Left-breast mammogram, medio-lateral oblique. 29 y/o patient.
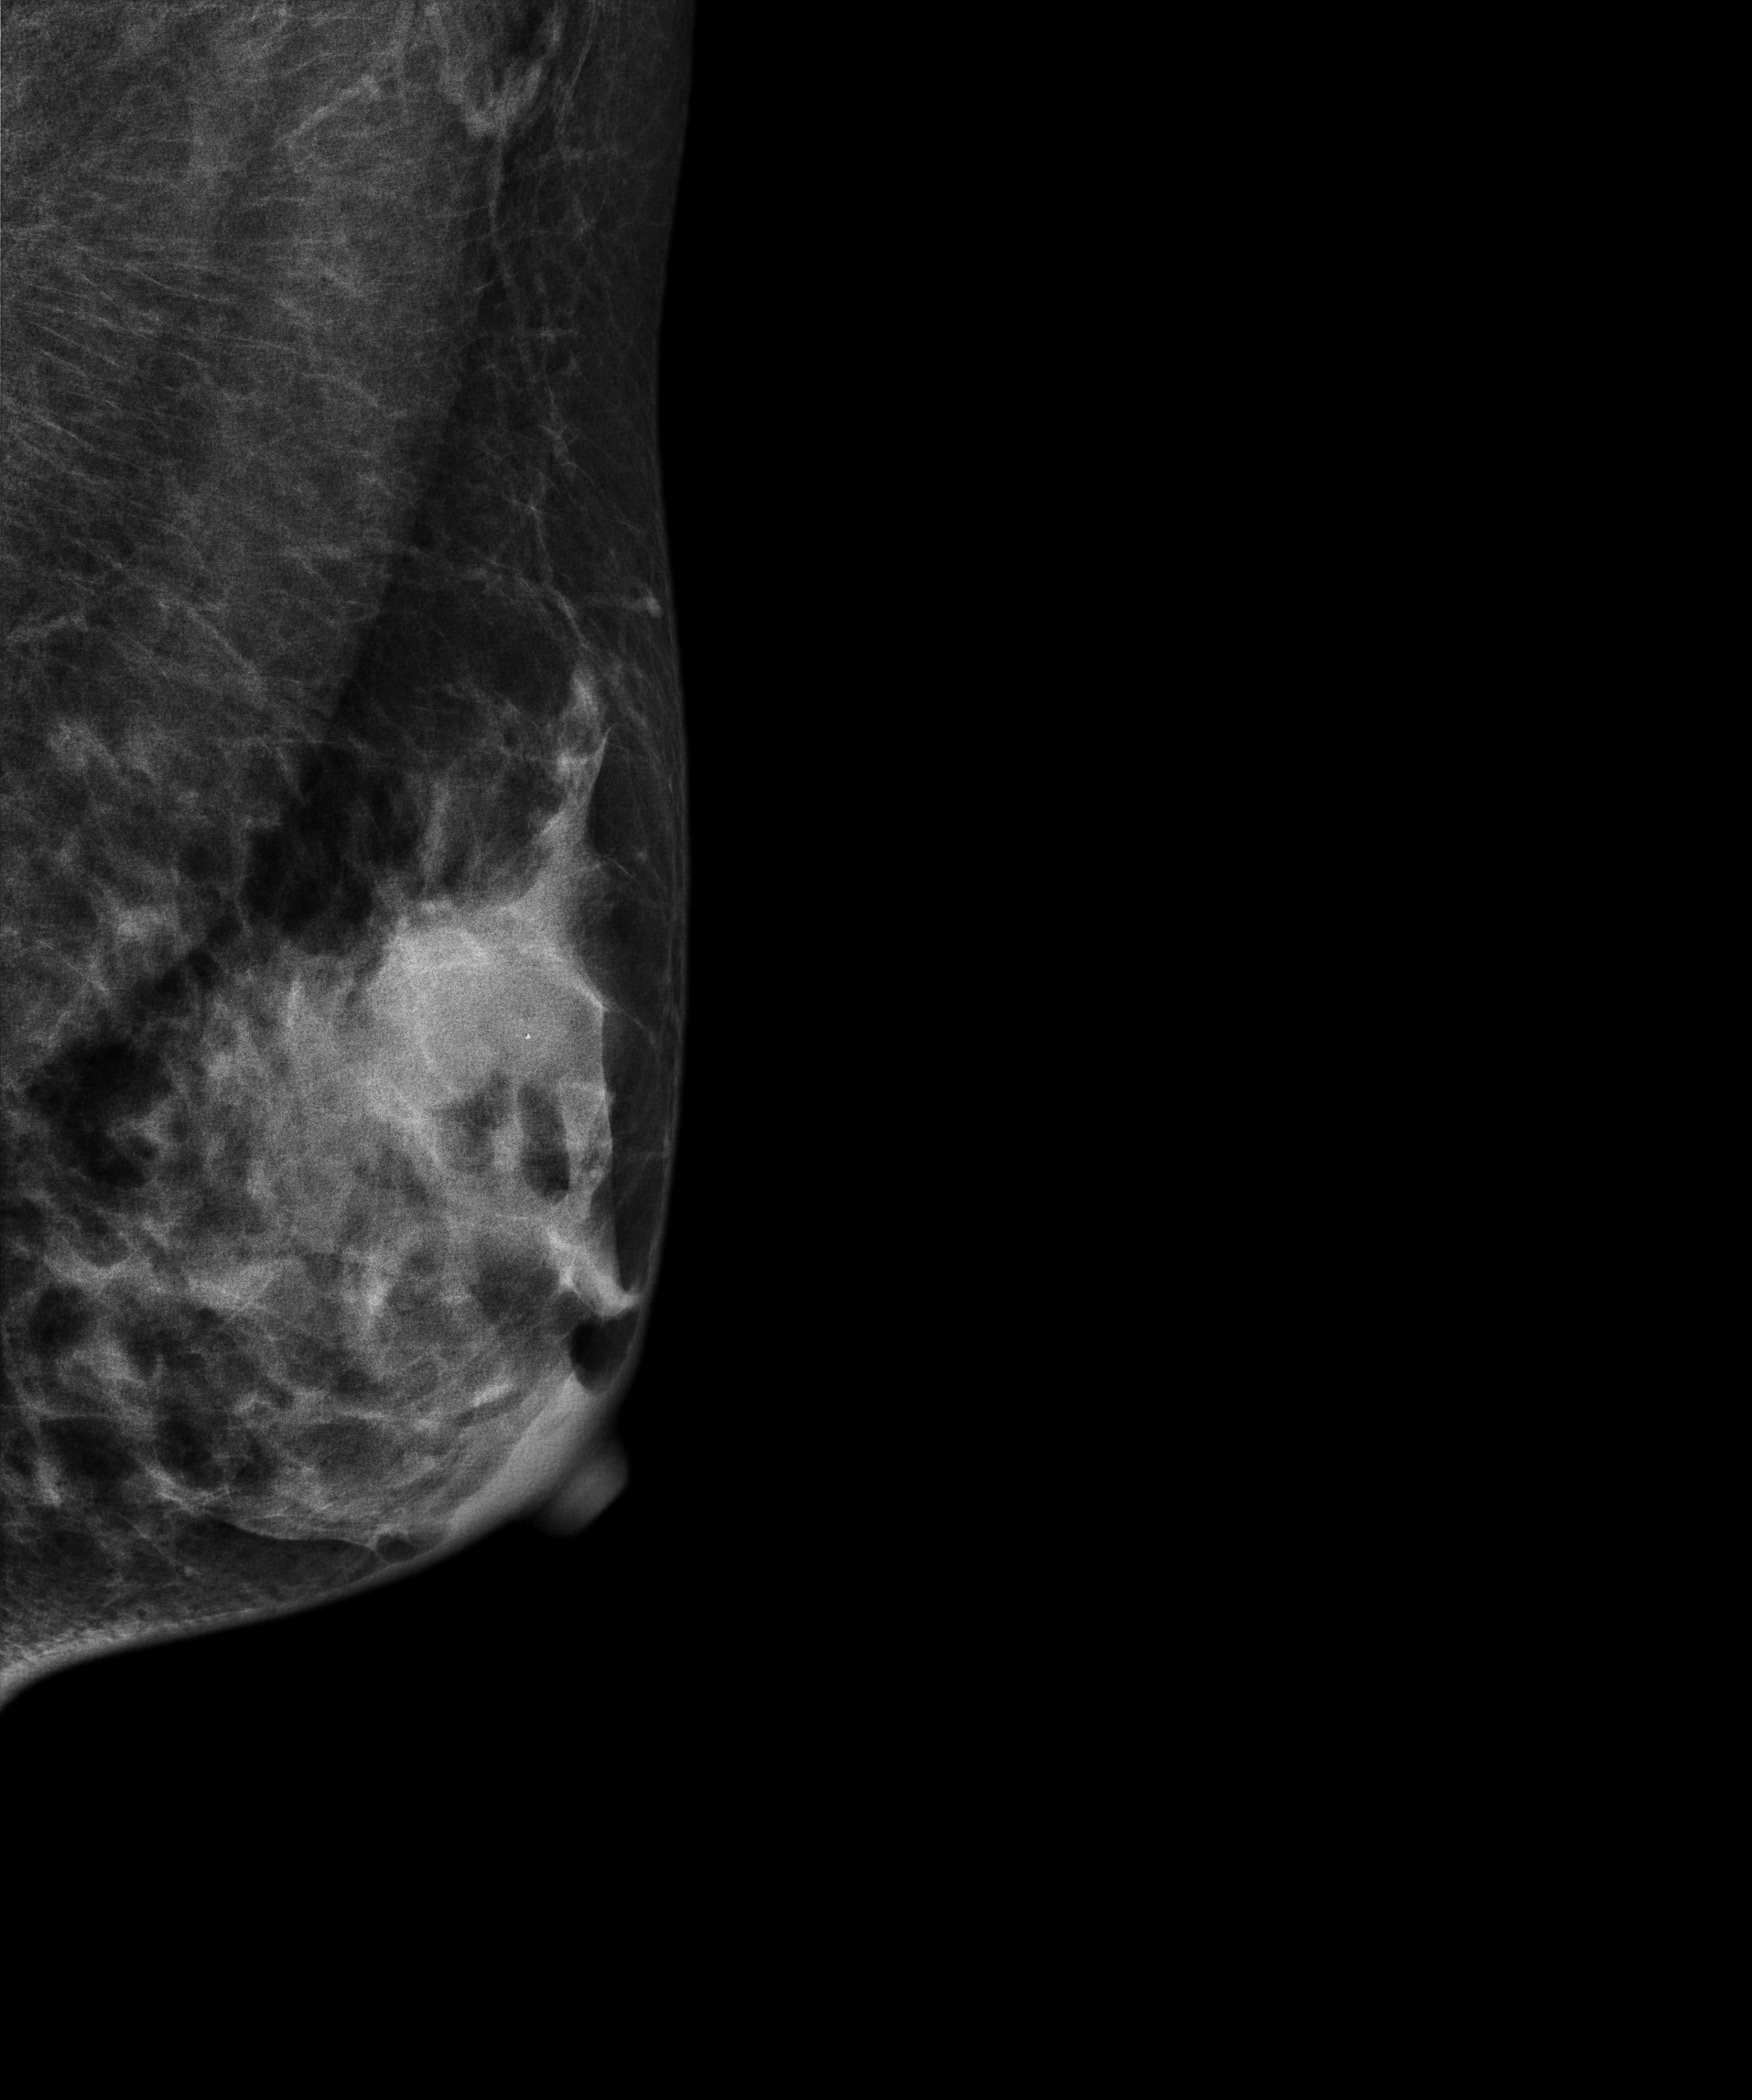
This breast has a mass and calcifications, biopsy-confirmed benign.